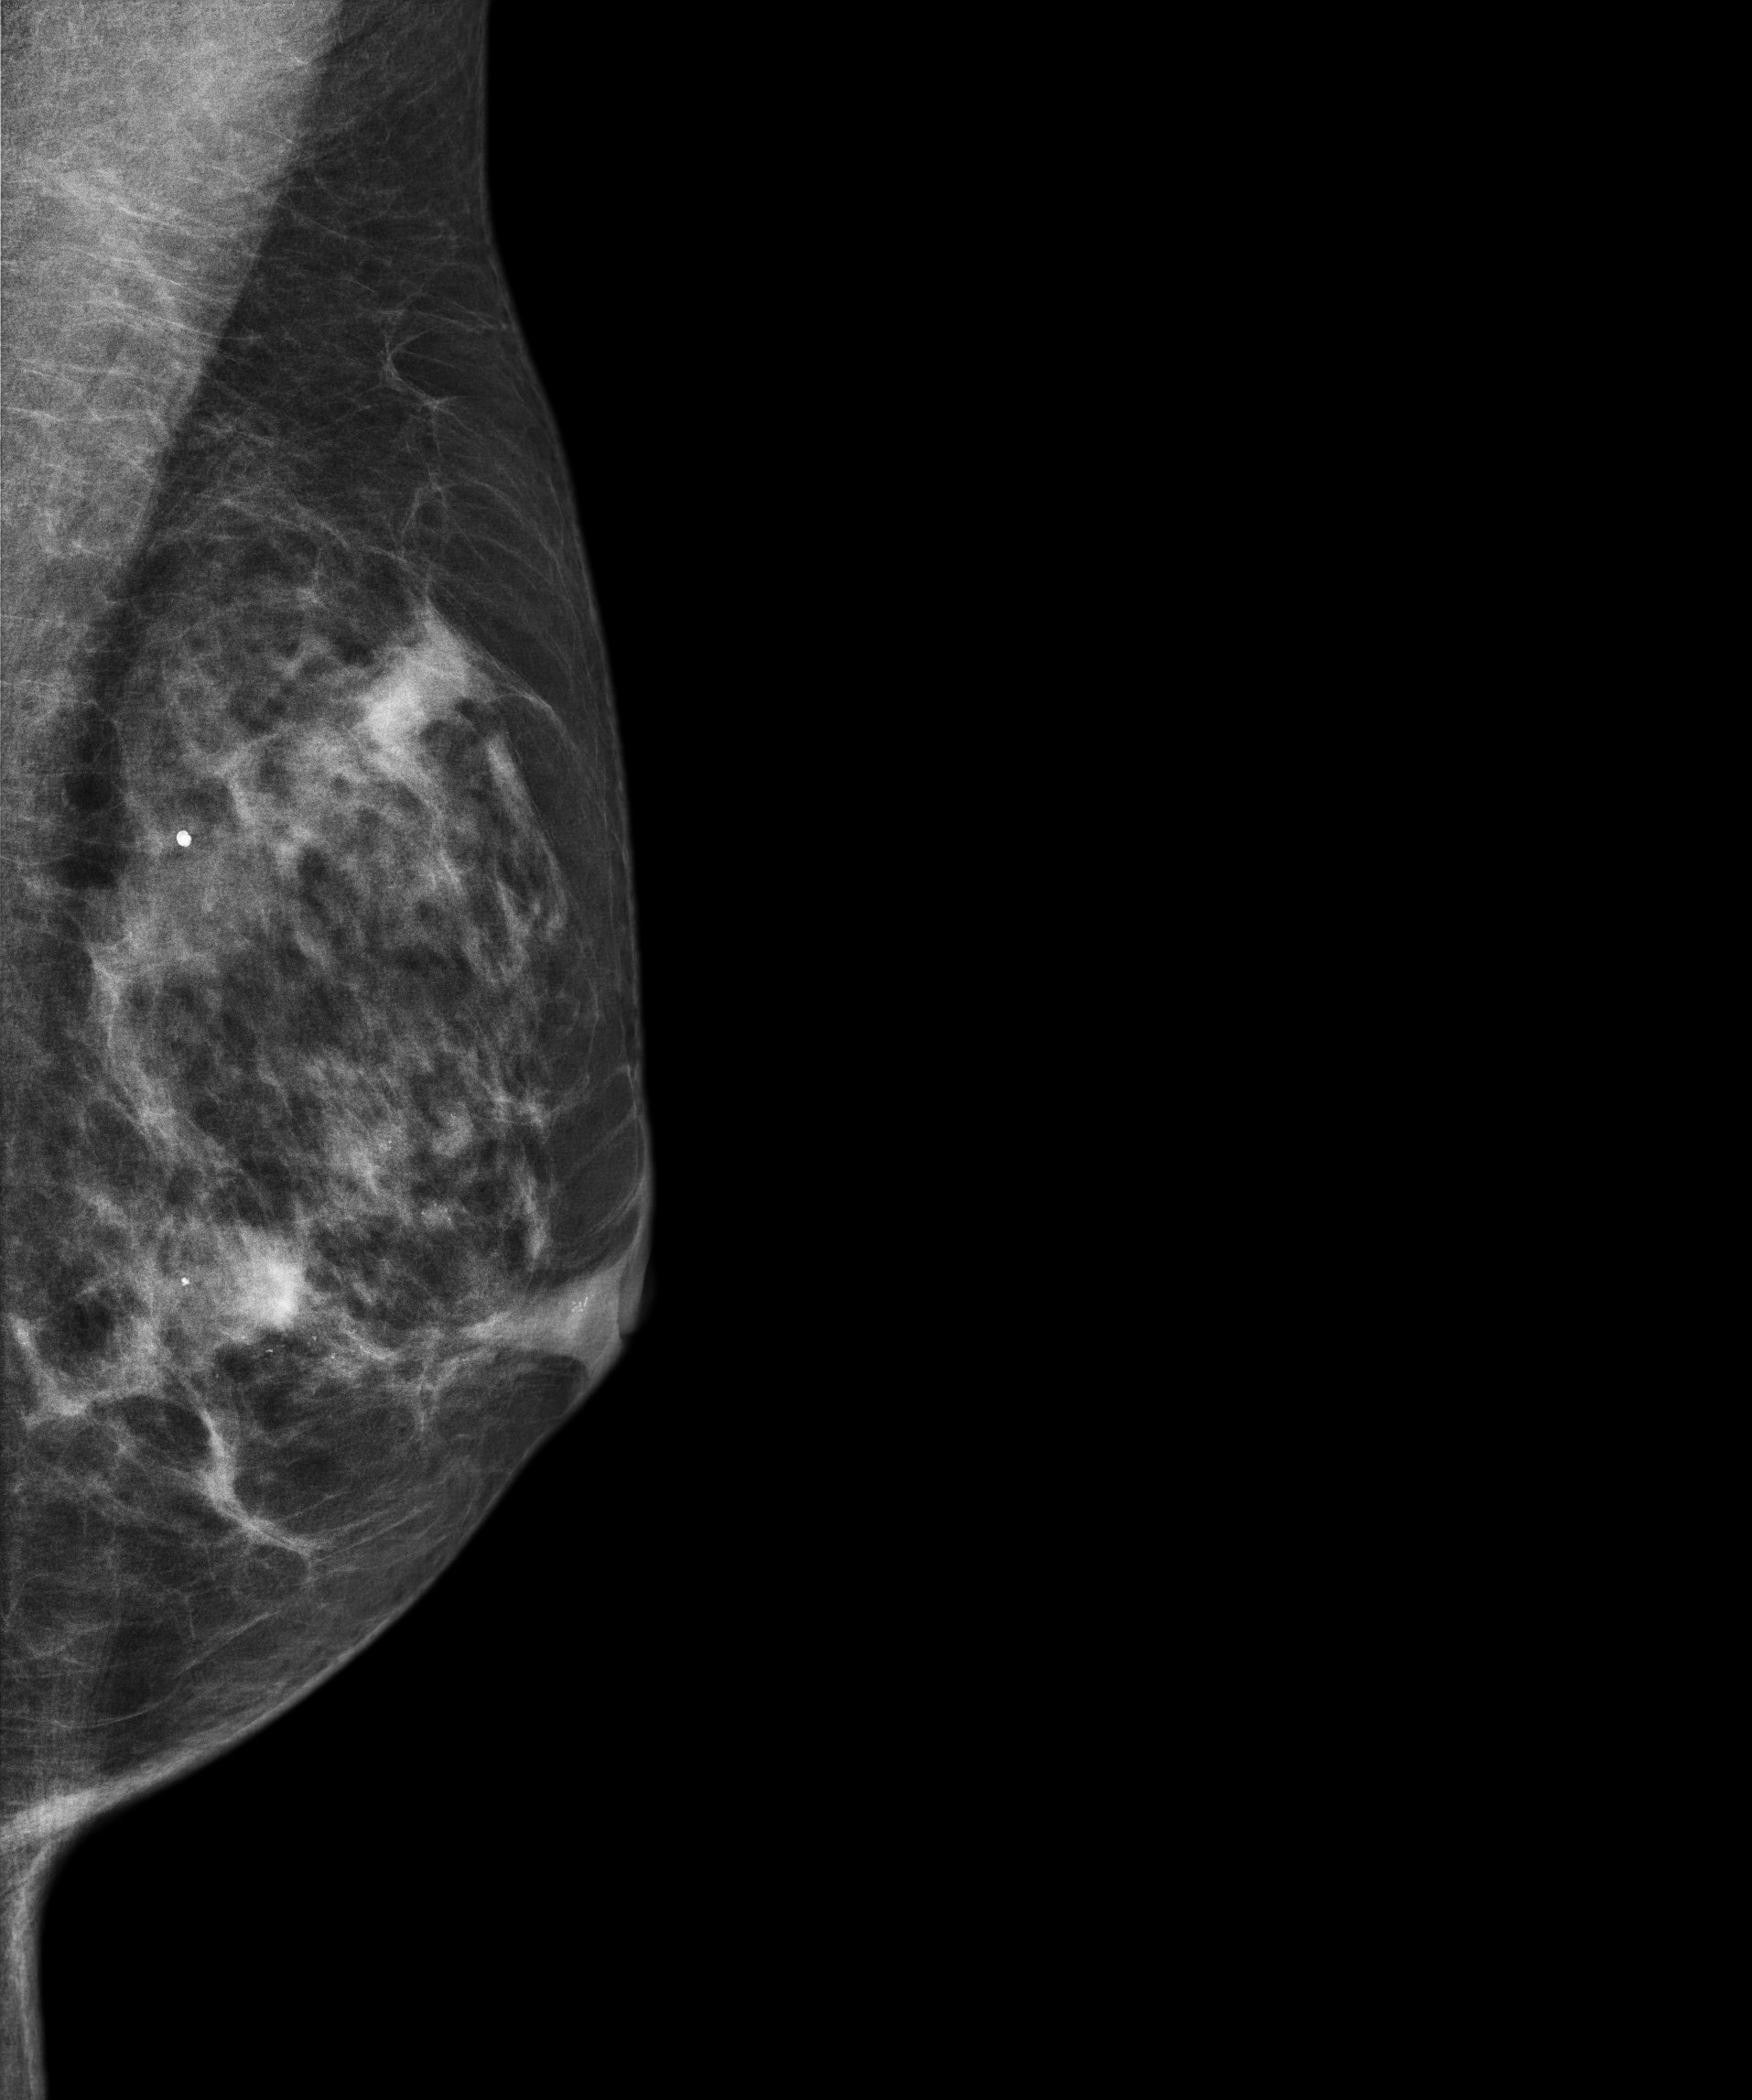
Mammogram — left medio-lateral oblique. 57-year-old patient.
This breast has a mass and calcifications, biopsy-confirmed malignant. Molecular subtype: HER2-enriched.